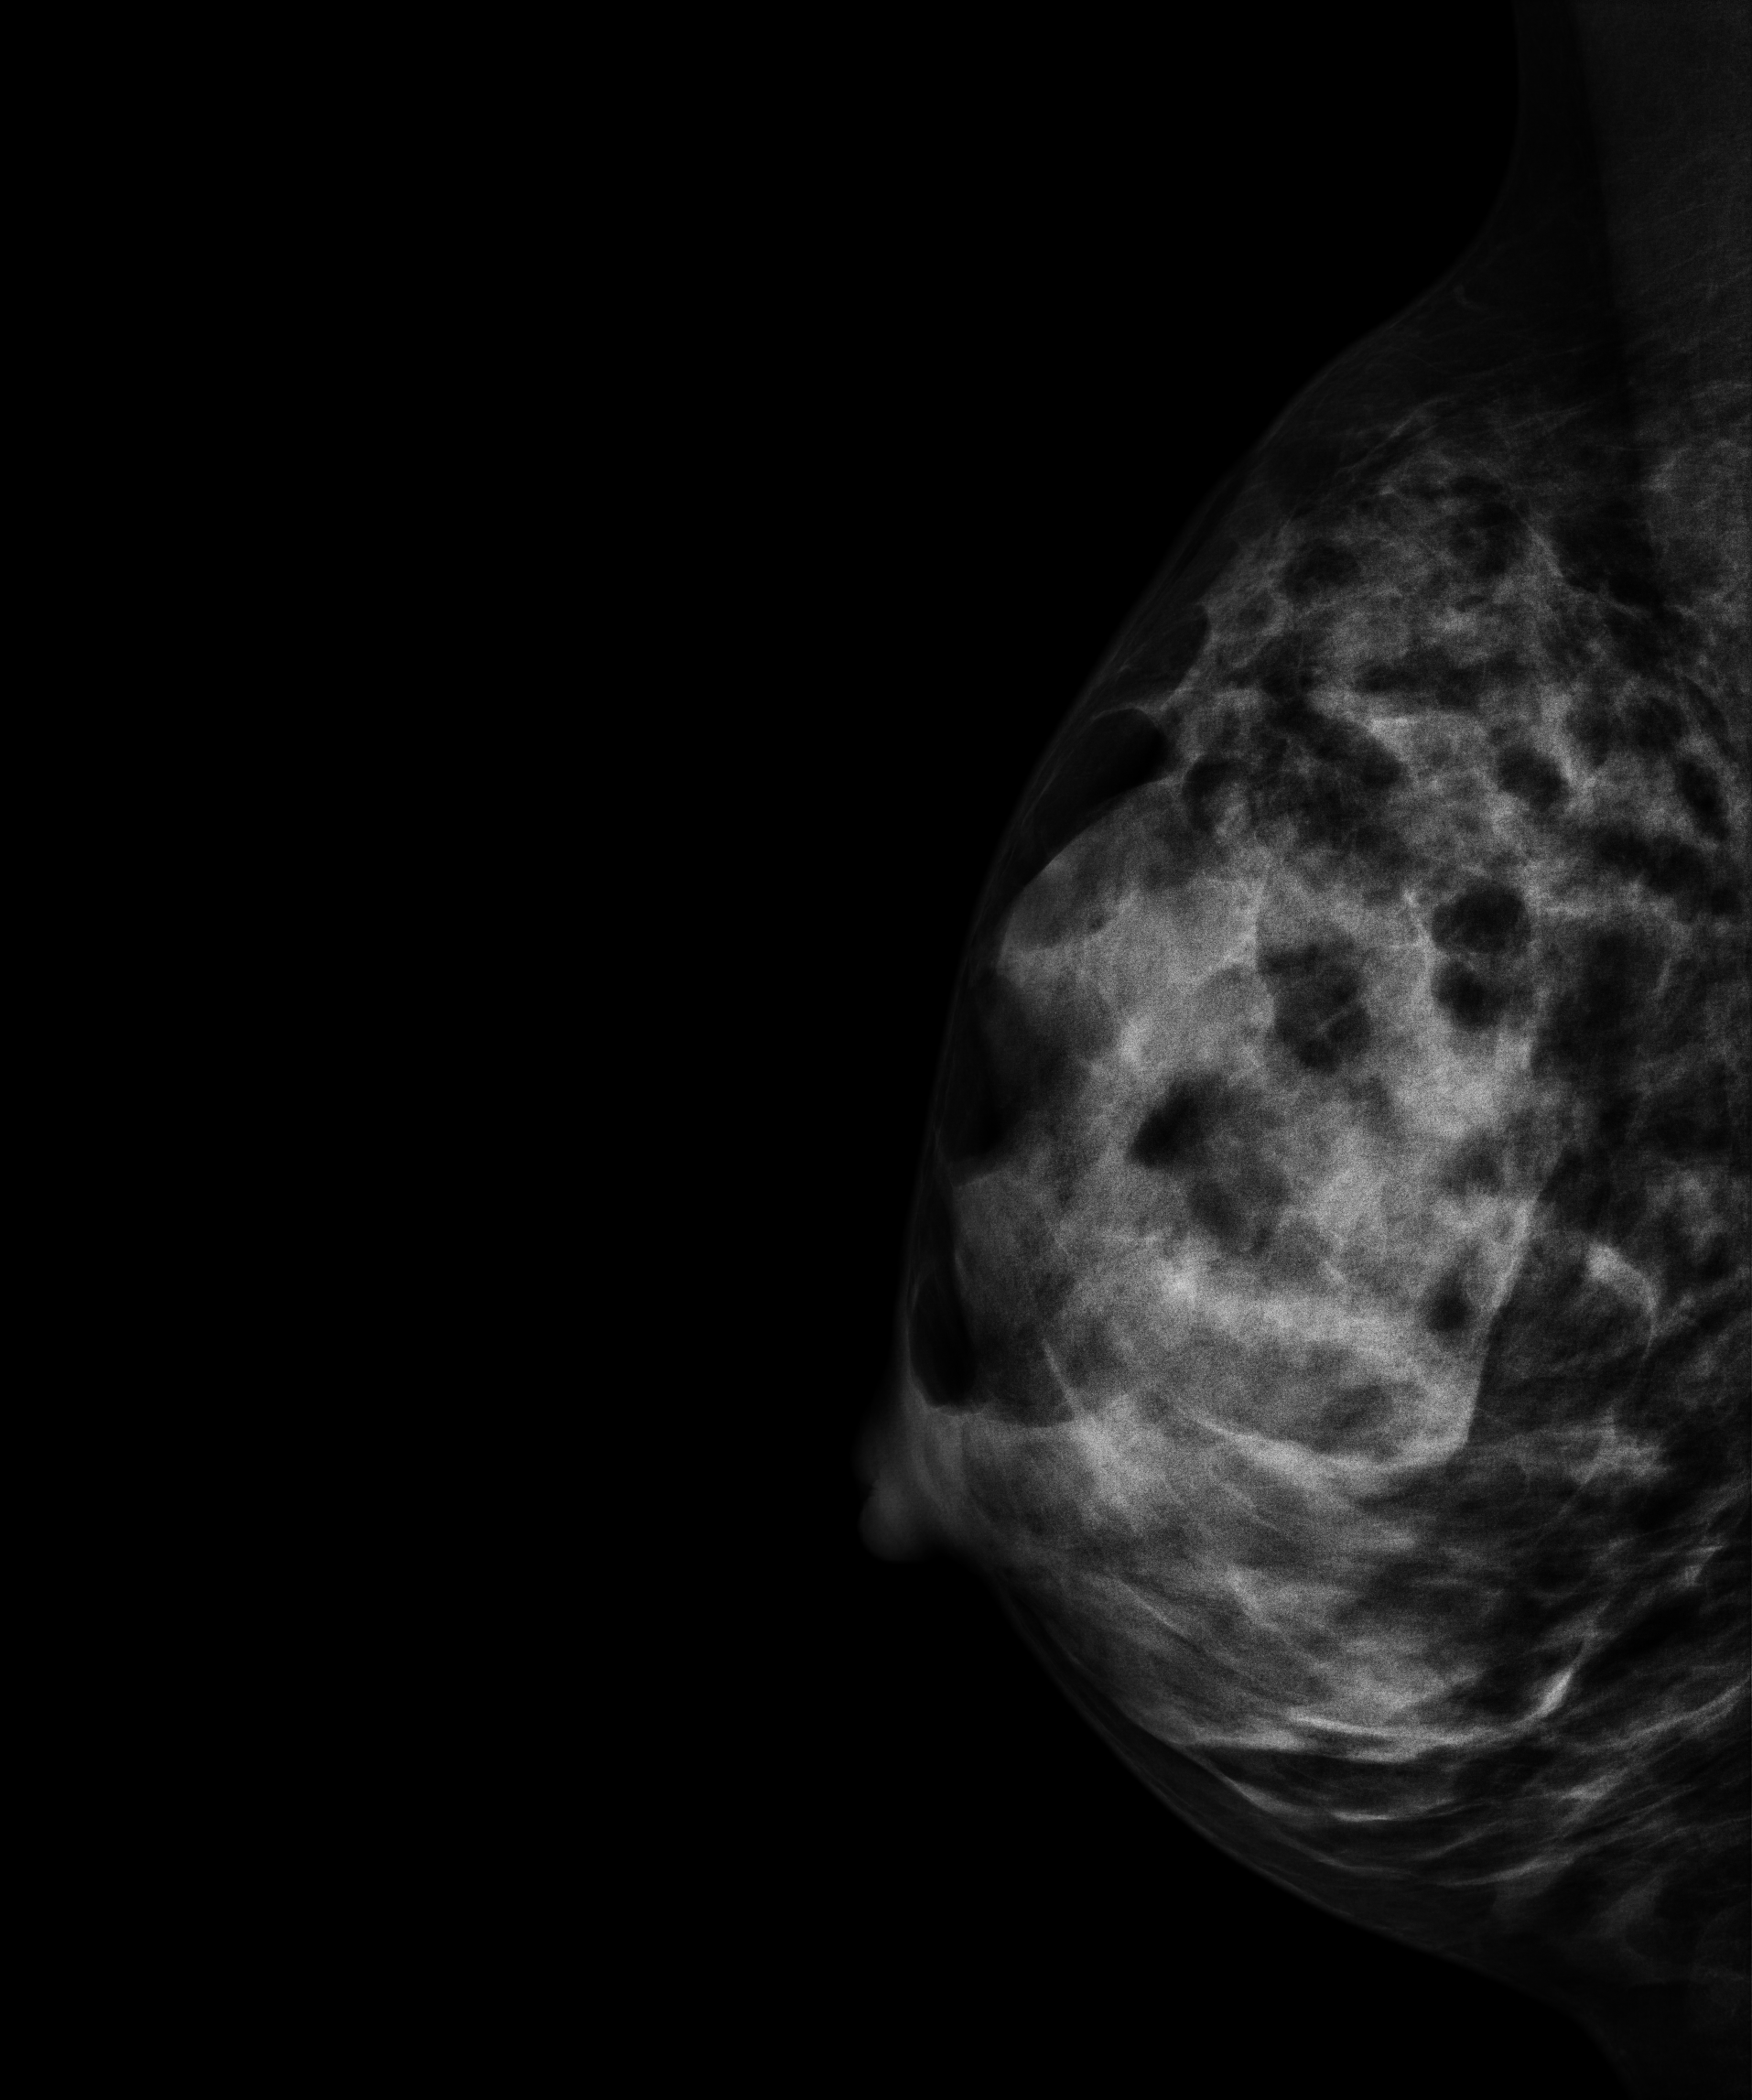
Right-breast mammogram, medio-lateral oblique. Patient age 45.
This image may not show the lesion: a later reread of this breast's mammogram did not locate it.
This breast has a mass, histologically confirmed malignant.